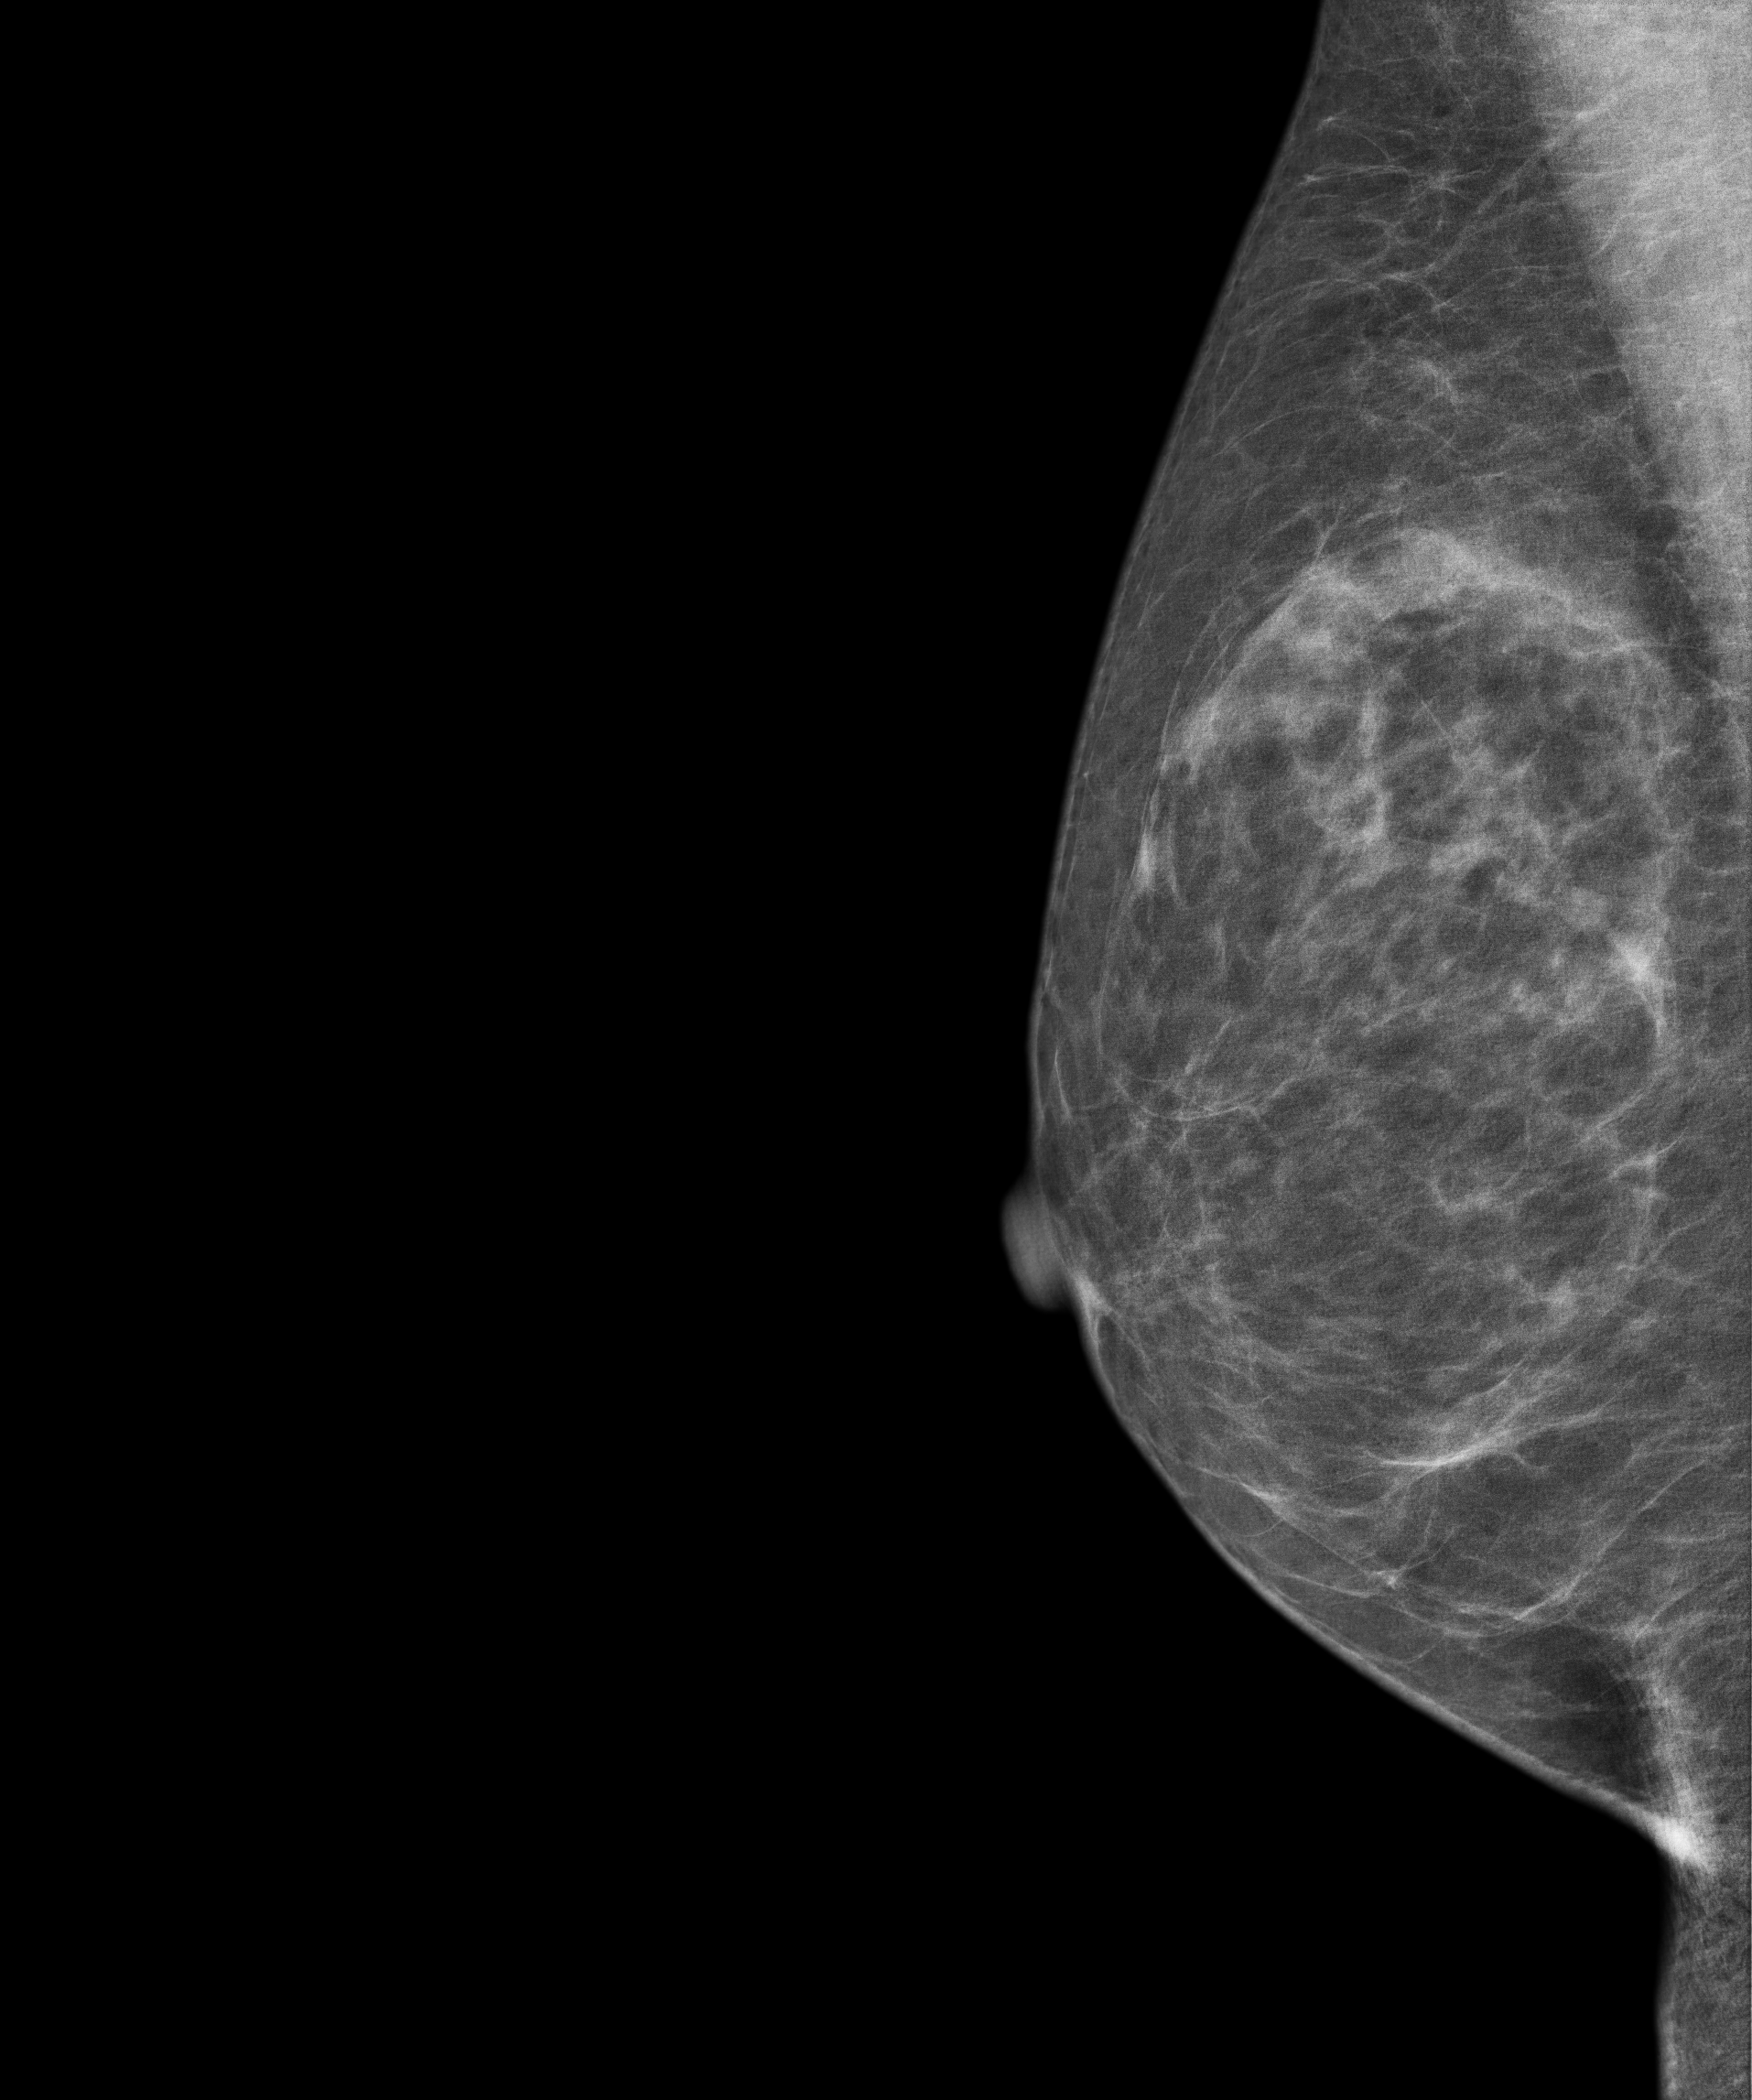
Mammogram — right MLO. 57-year-old patient.
Contralateral breast — no documented abnormality on this side.